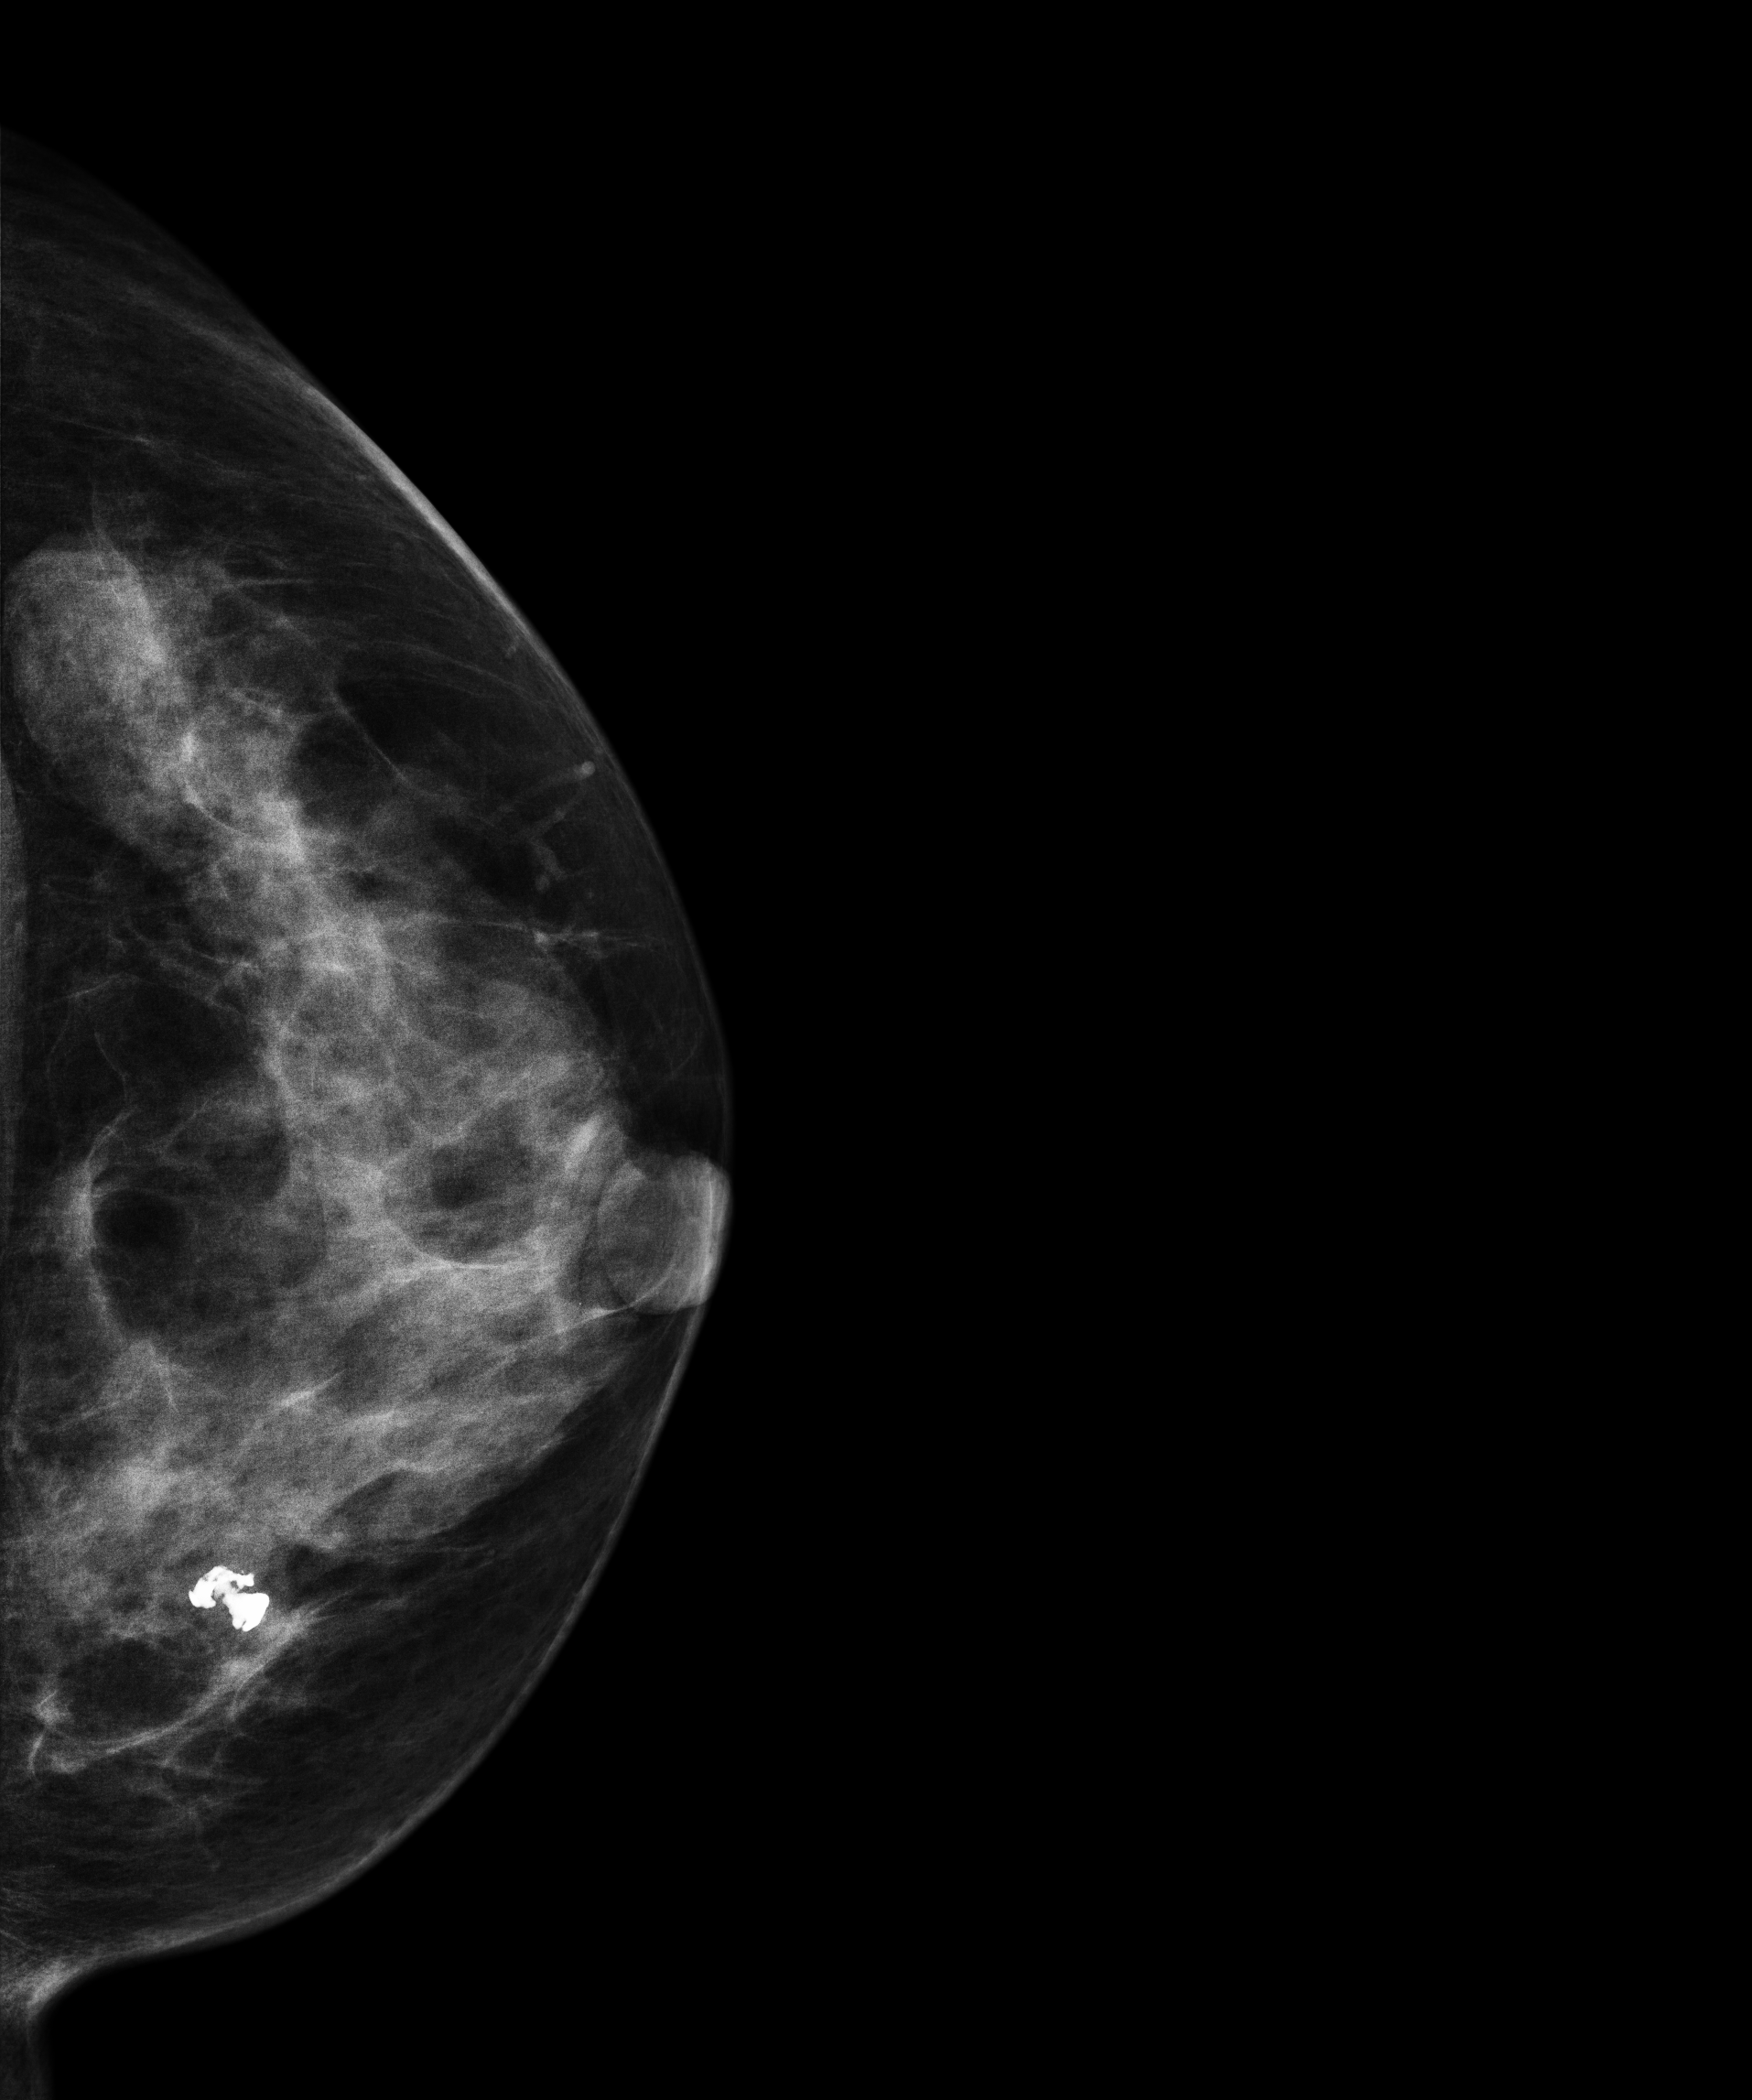
Digital mammography. Left breast, CC projection. 48 y/o patient.
This breast has a mass and calcifications, biopsy-confirmed benign.